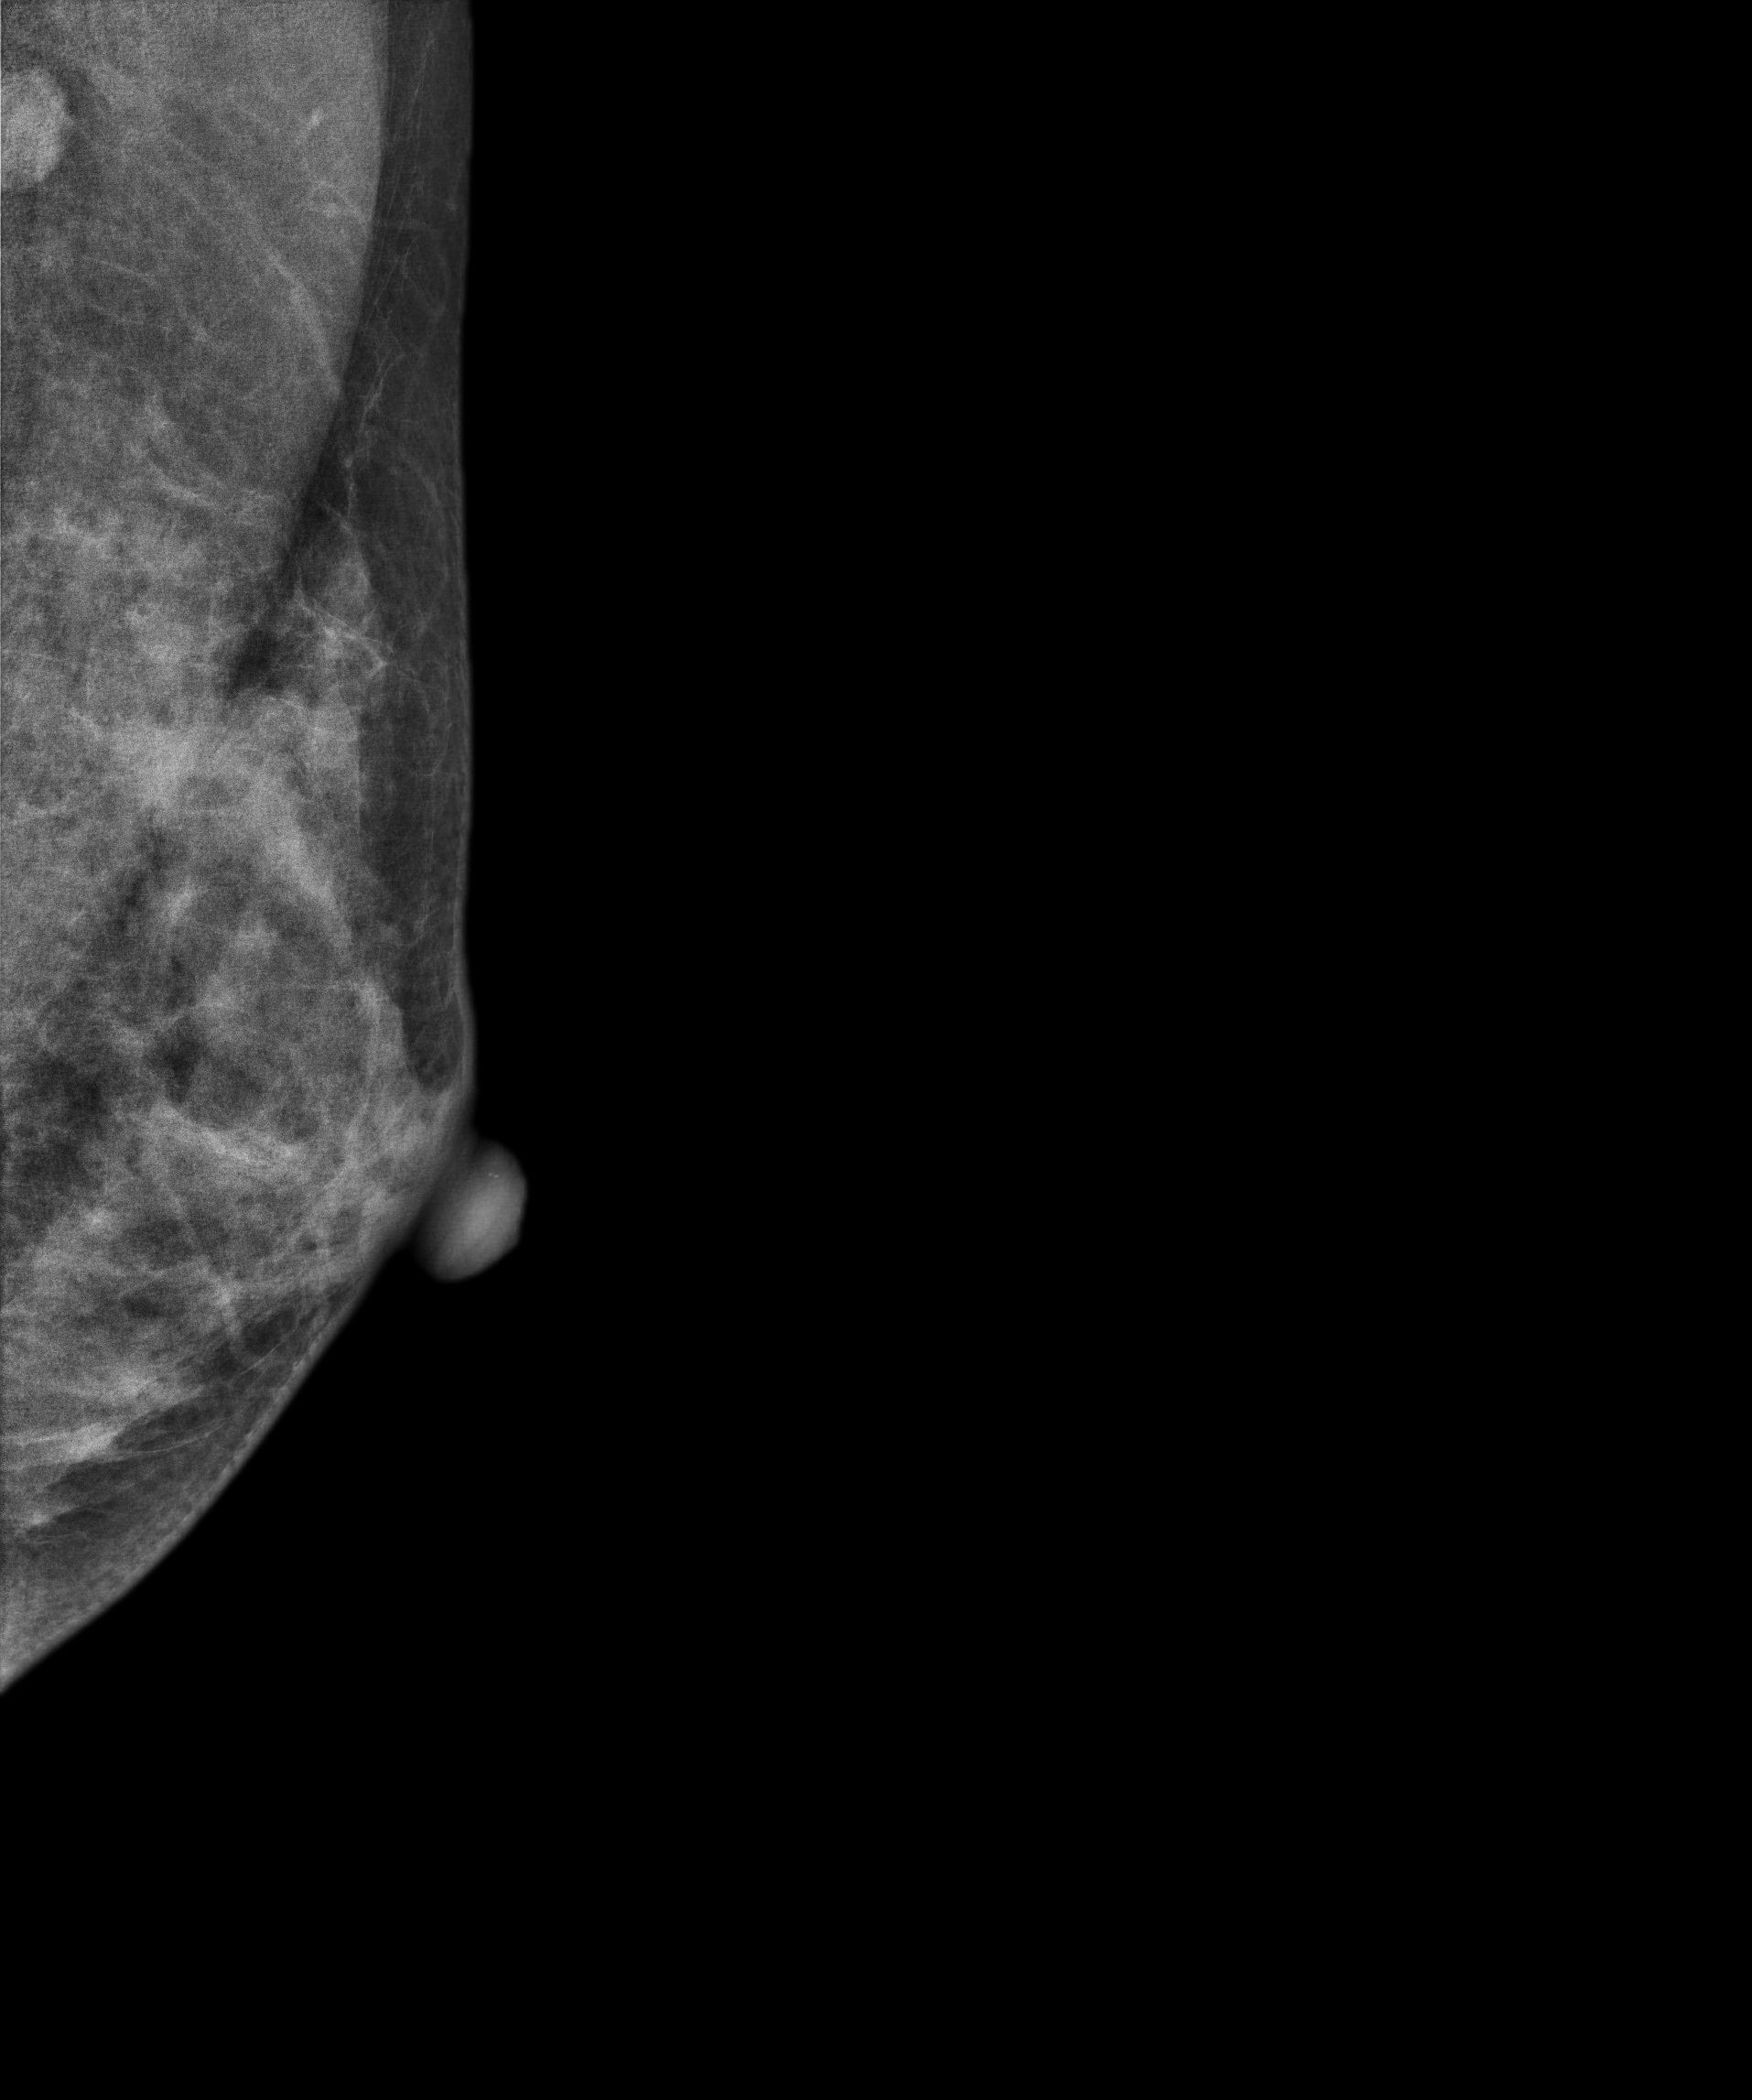
Mammogram, left breast, MLO view. 42-year-old patient.
This breast has a mass, biopsy-proven malignant. Molecular subtype: luminal B.